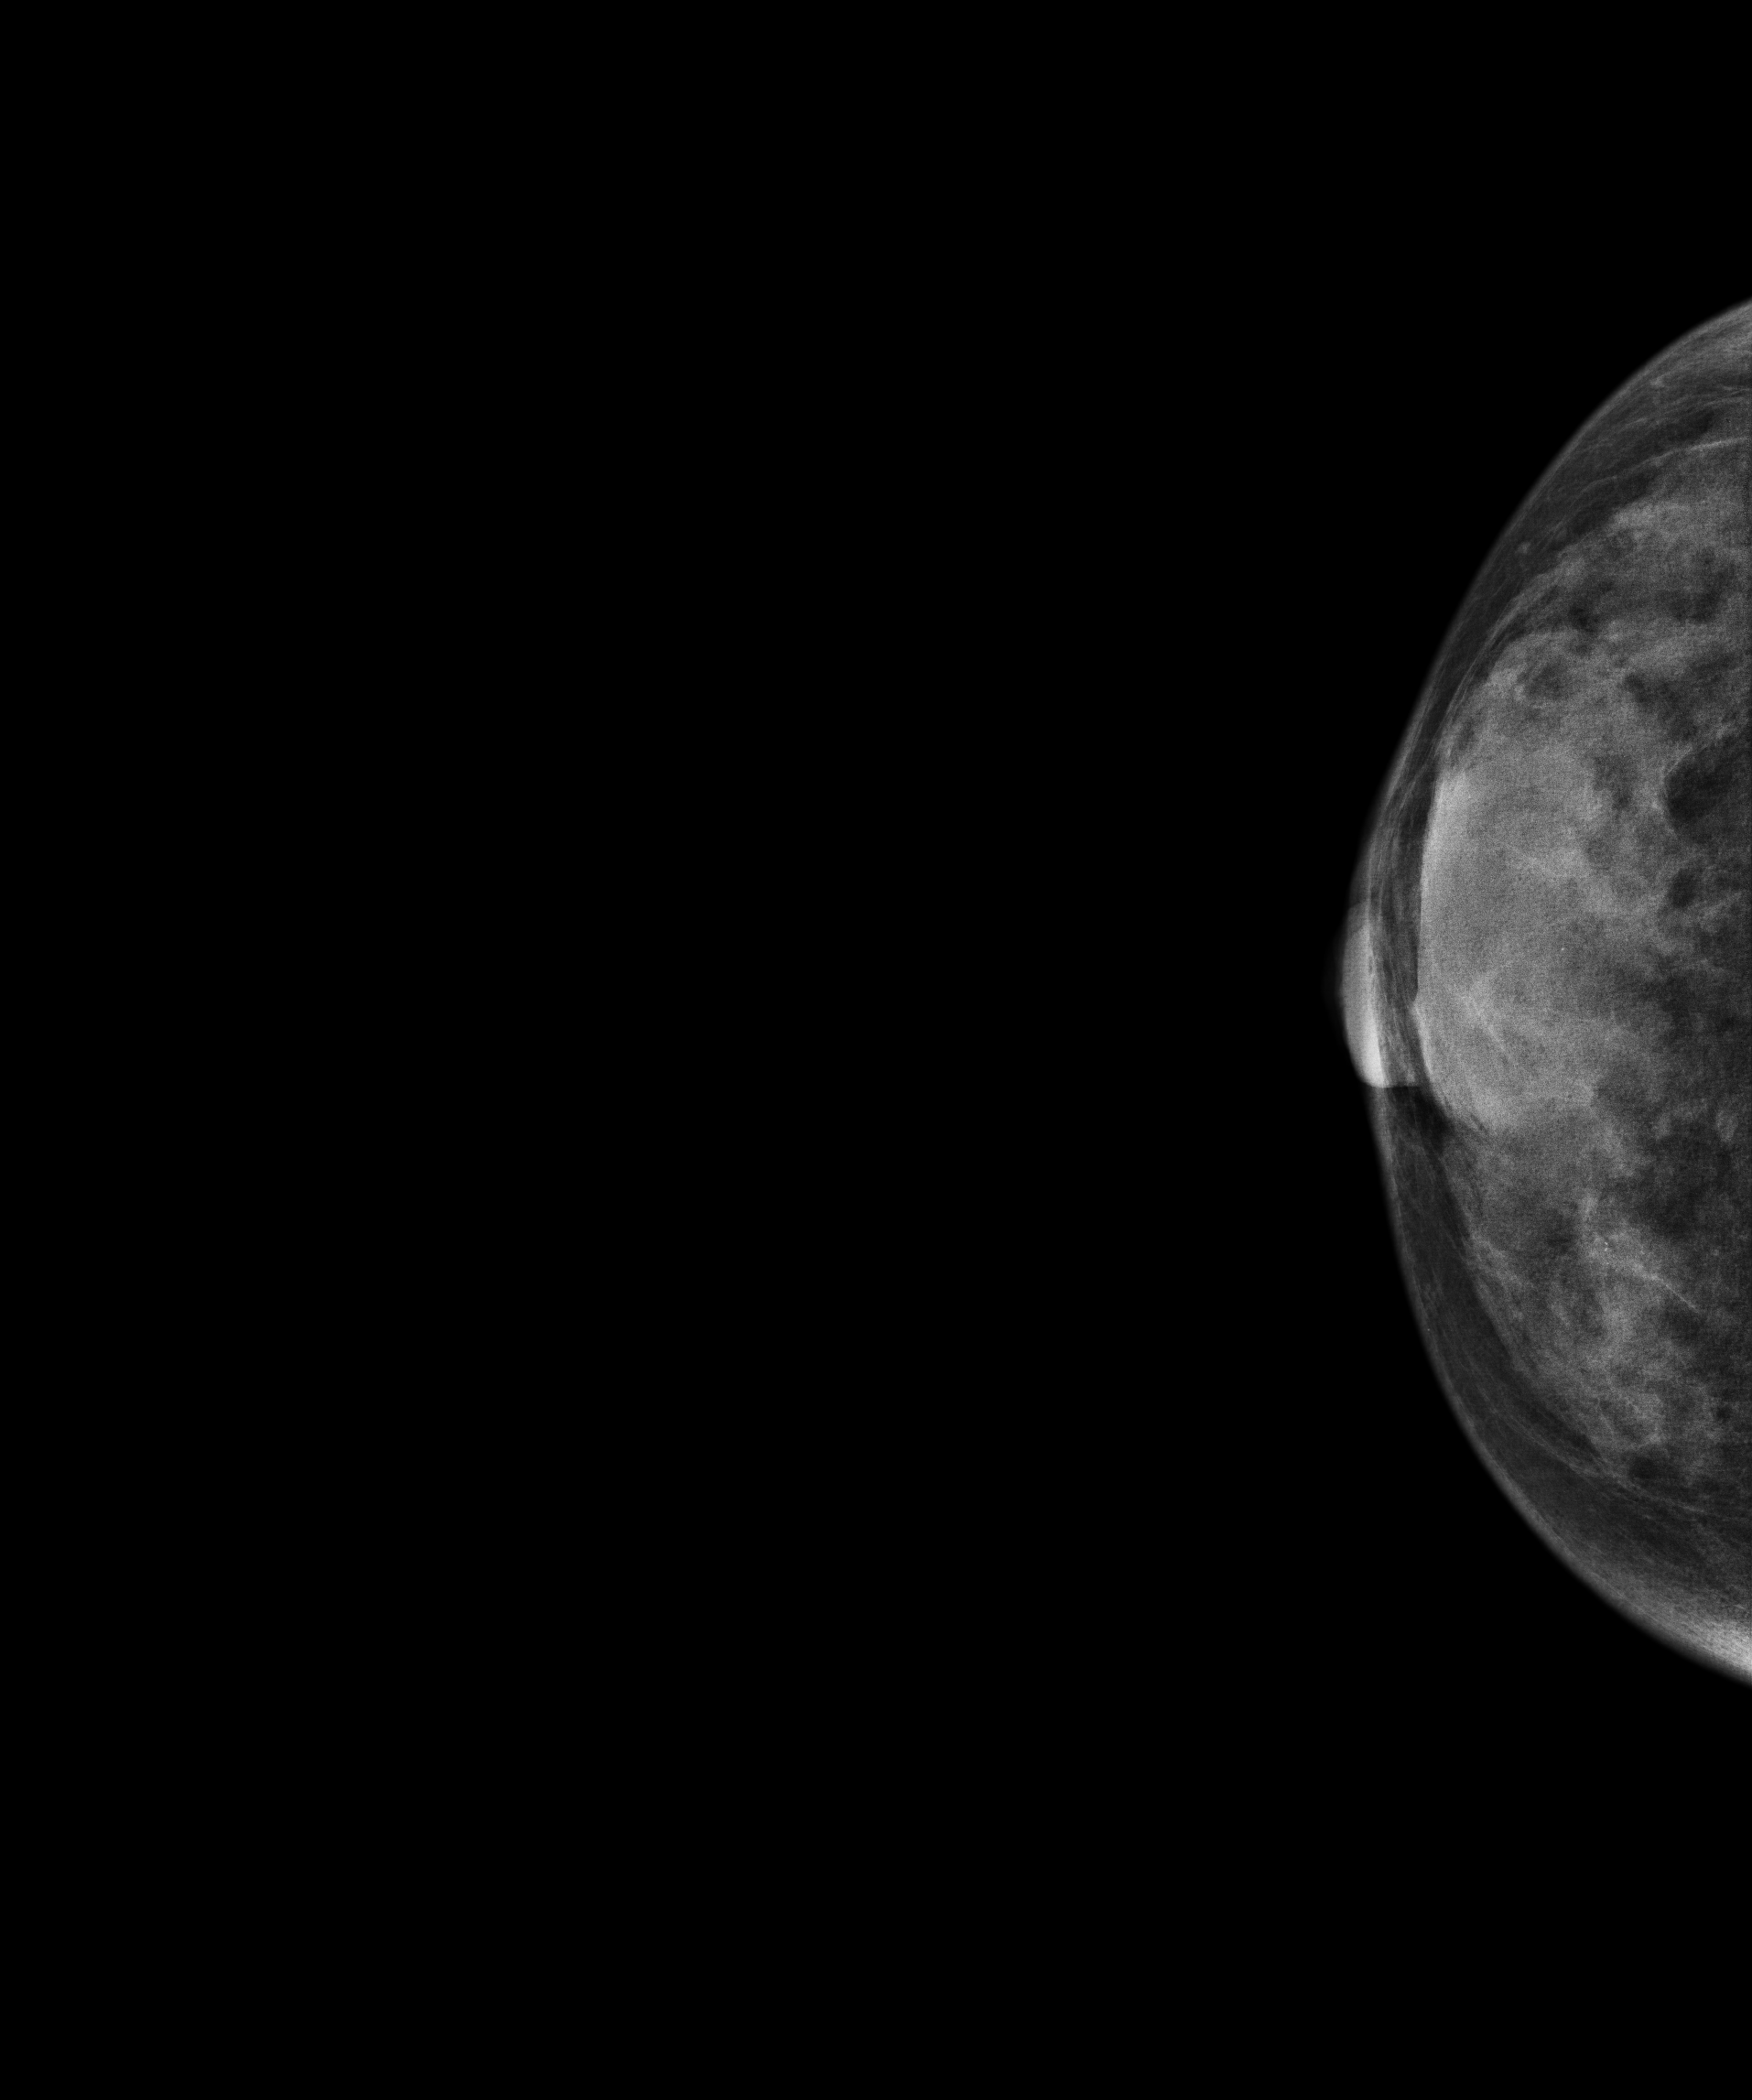
Mammogram — right cranio-caudal. 43-year-old patient.
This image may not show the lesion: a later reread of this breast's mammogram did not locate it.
This breast has a mass and calcifications, biopsy-confirmed benign.